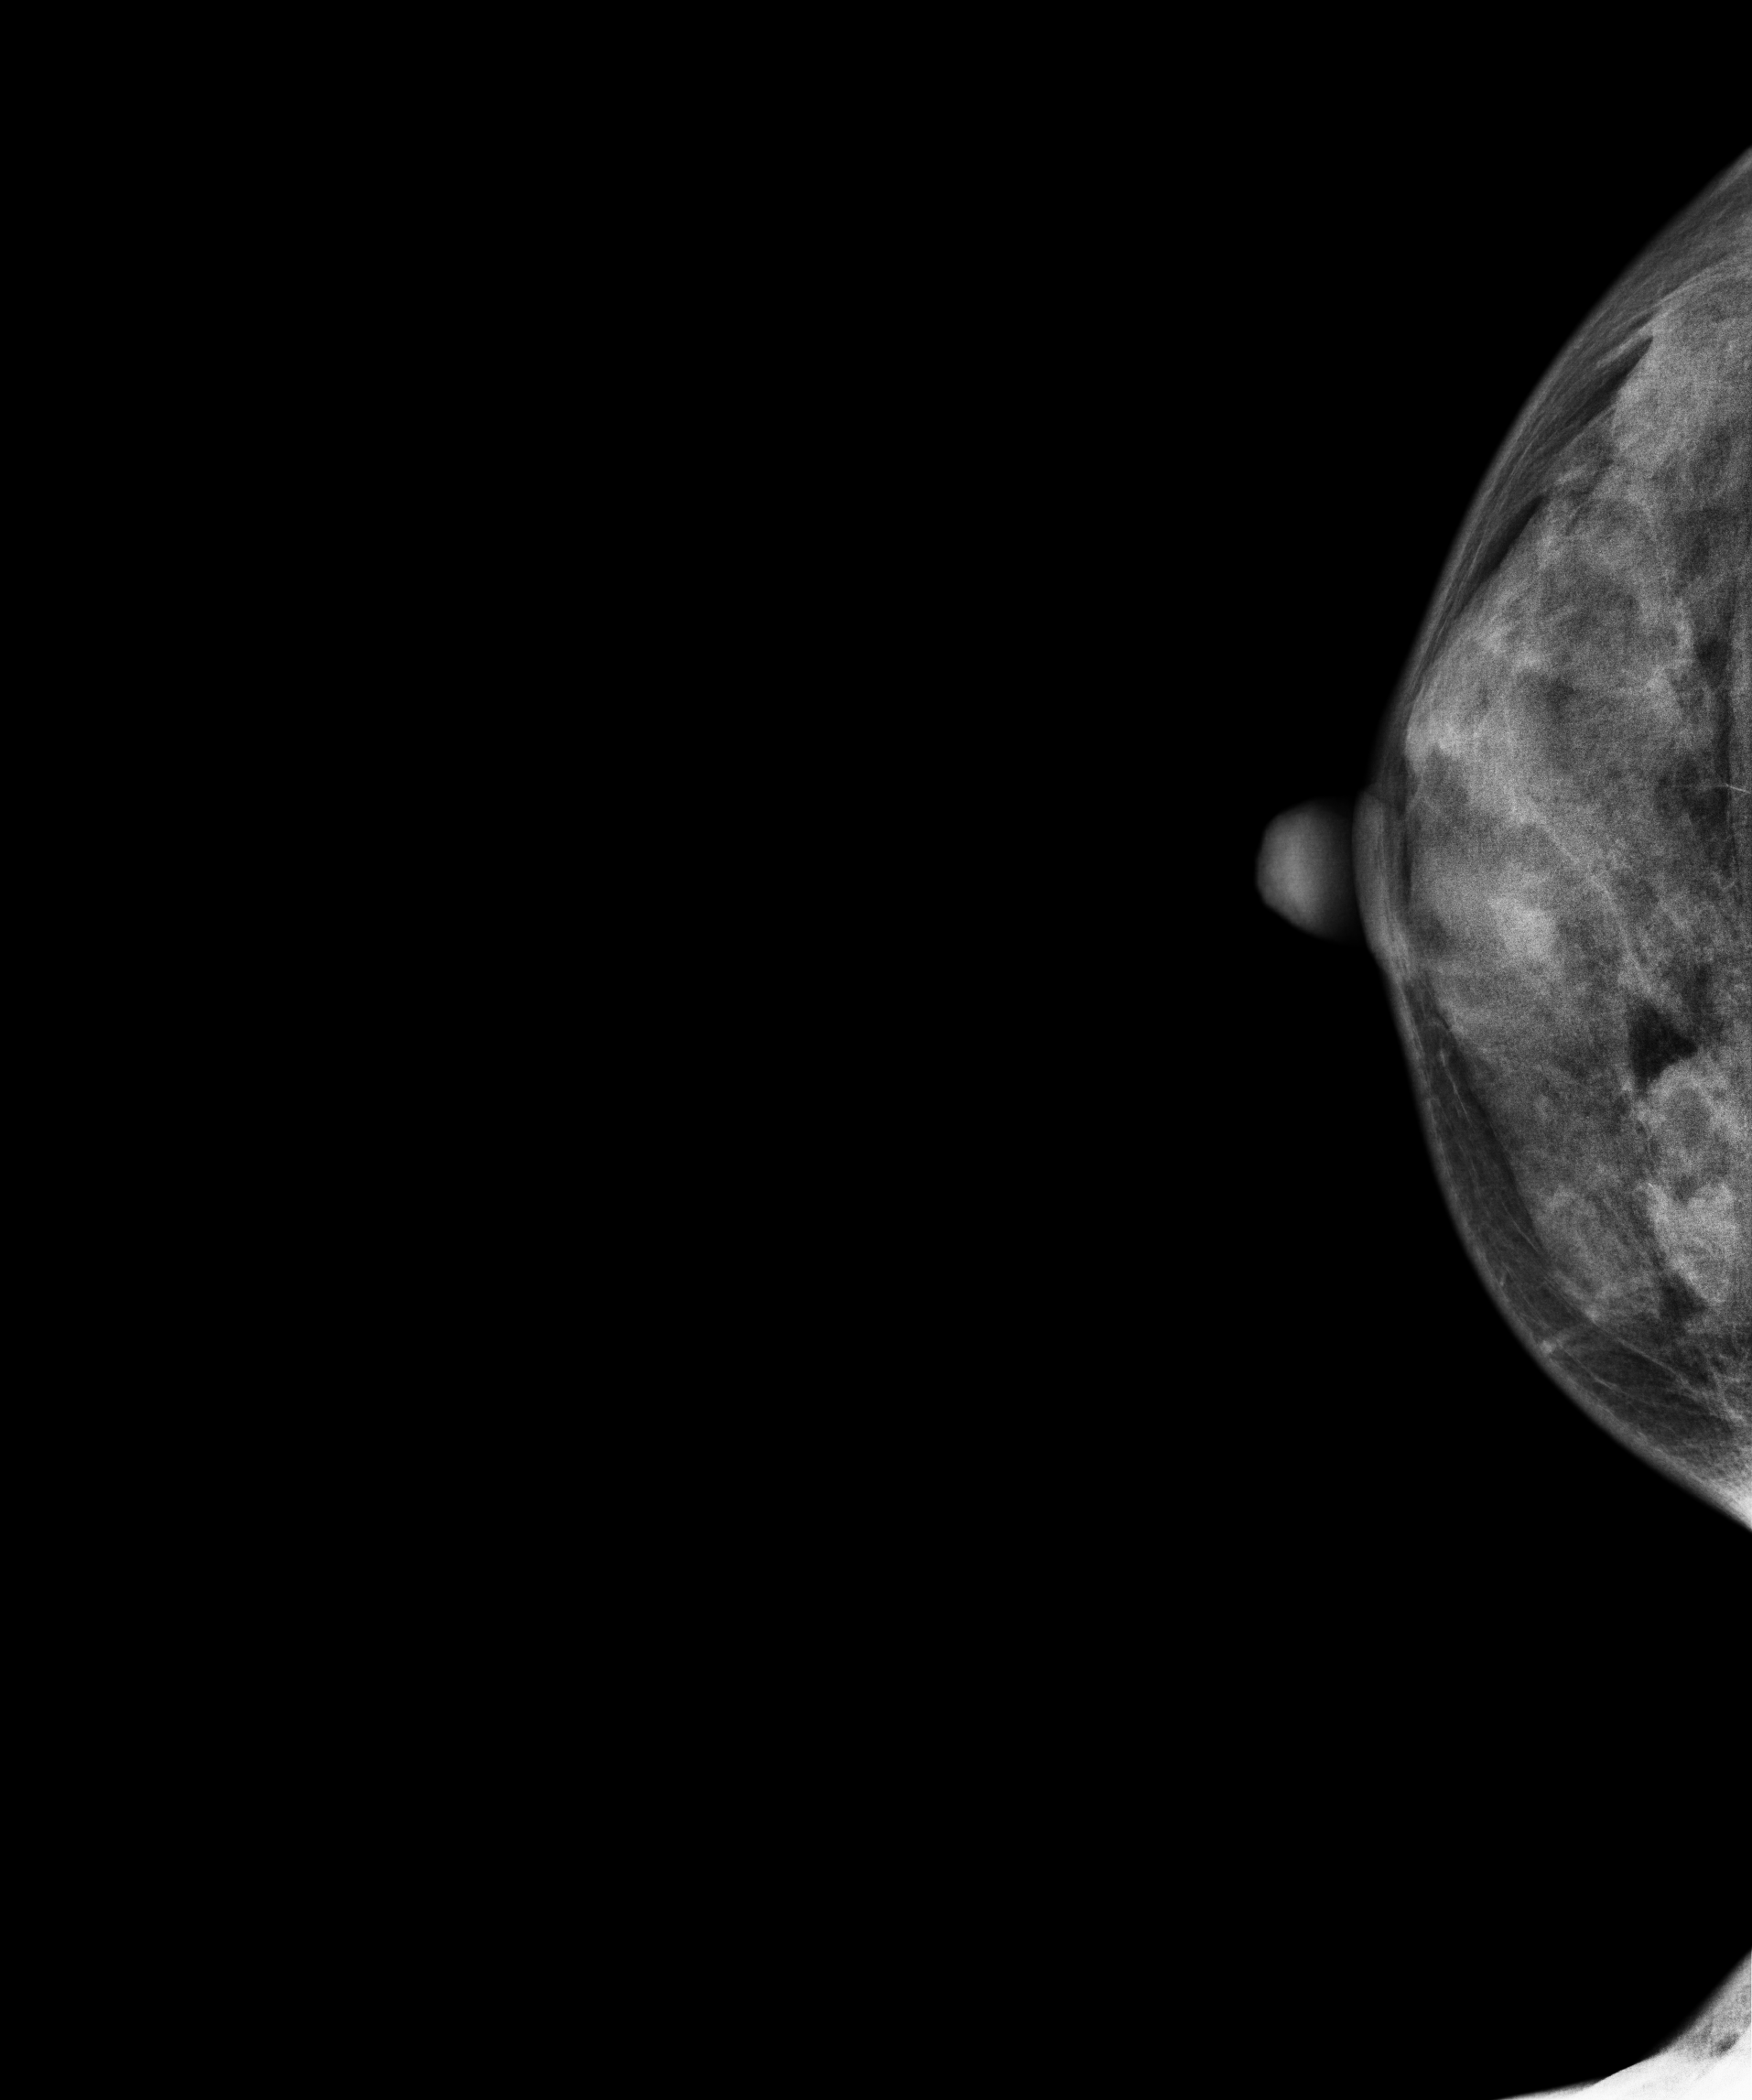
Mammogram, right breast, cranio-caudal view. Patient age 41.
This breast has a mass and calcifications, histologically confirmed malignant.